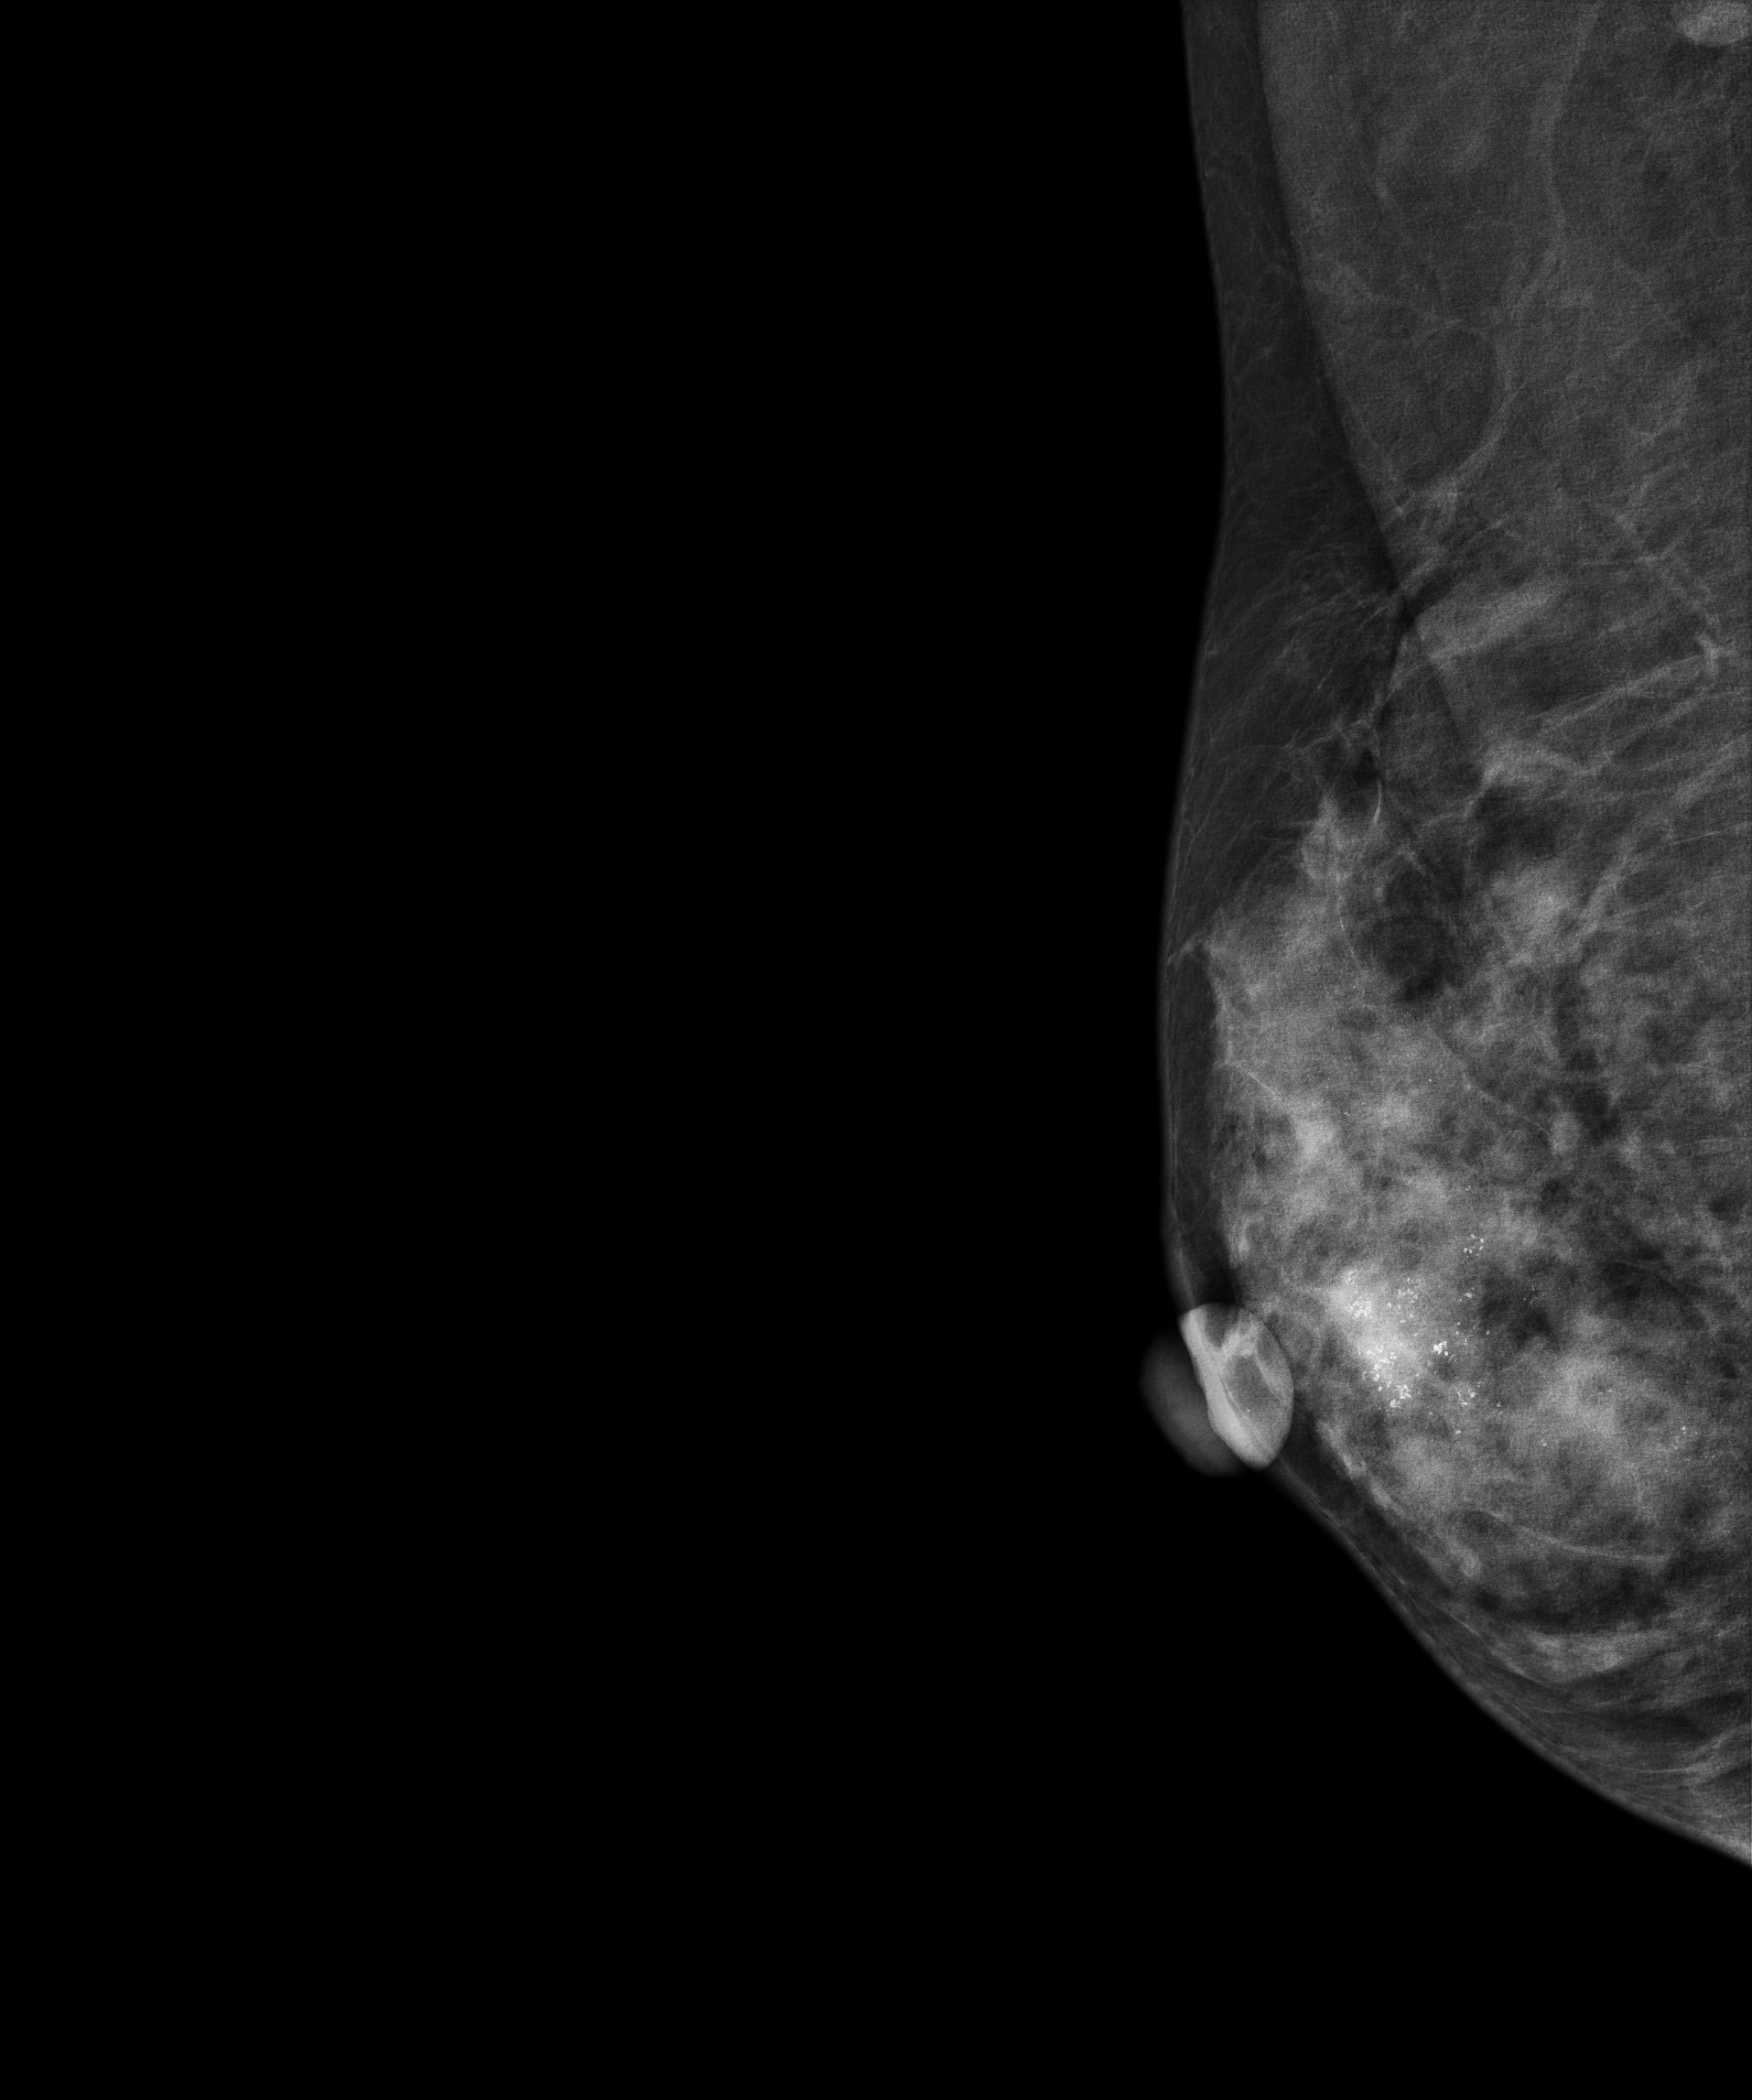
MLO mammogram of the right breast. Patient age 48.
This breast has a mass and calcifications, biopsy-confirmed malignant.